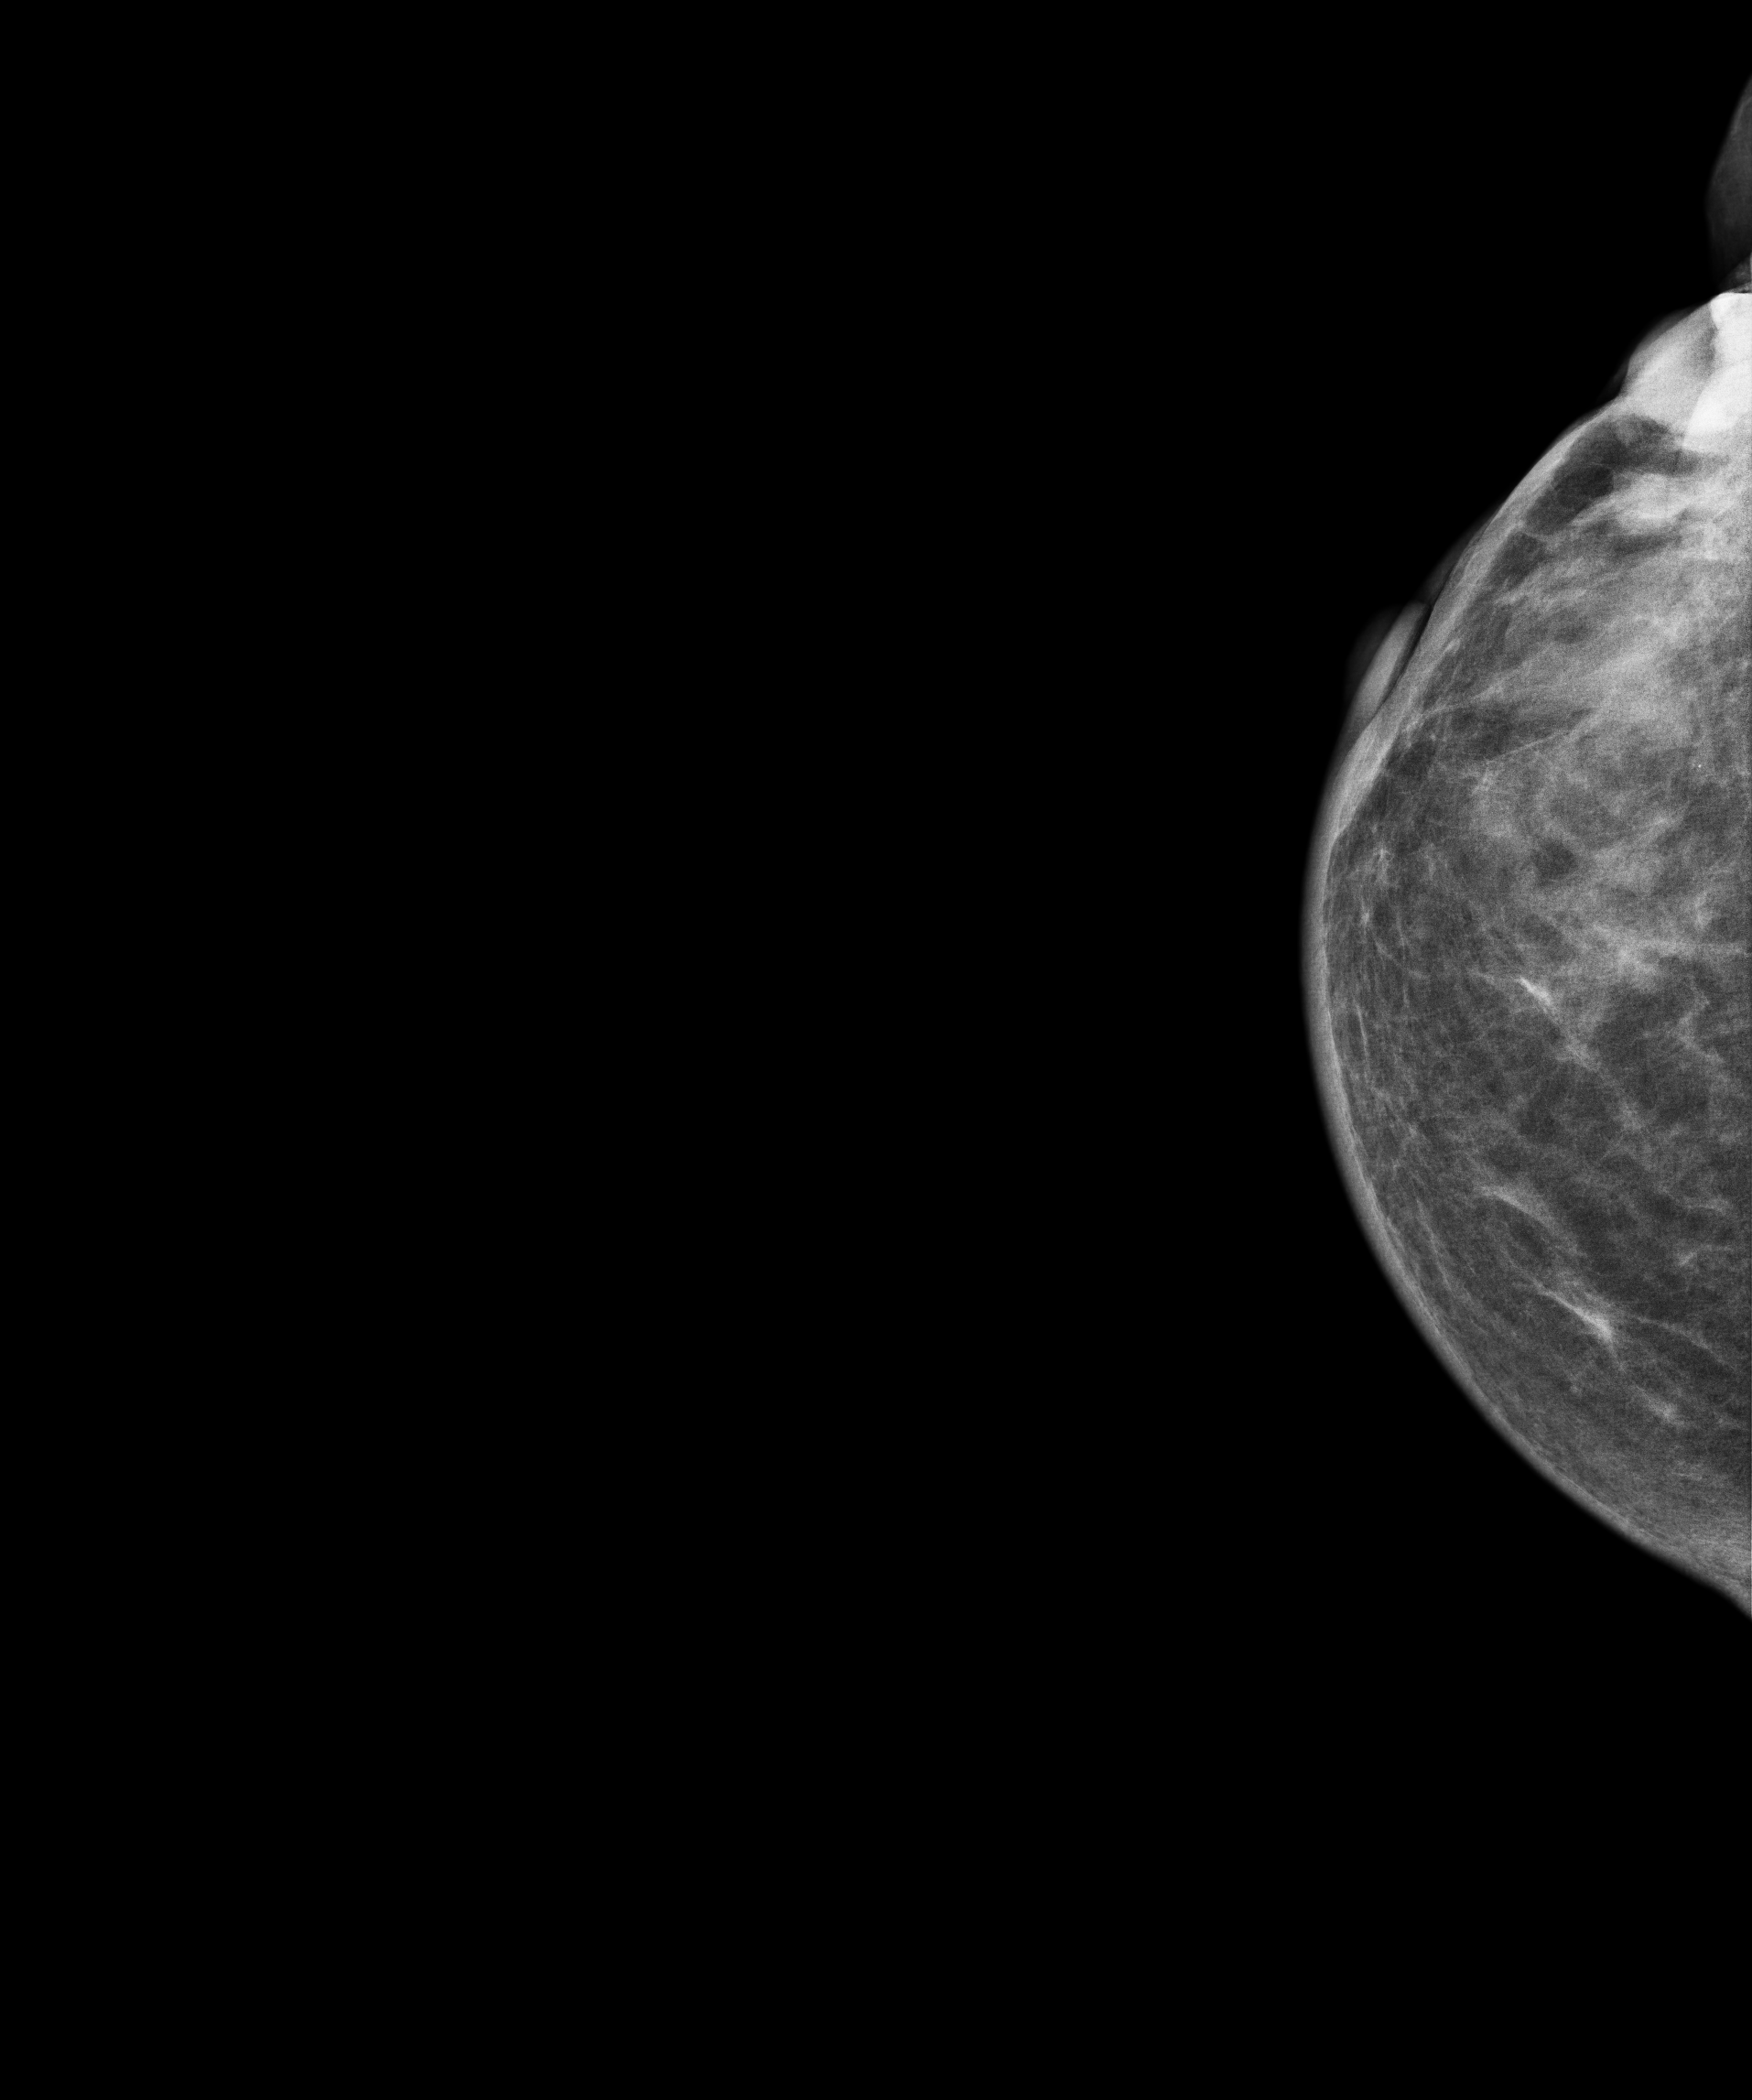
Right-breast mammogram, cranio-caudal. 75 y/o patient.
This breast has a mass, biopsy-proven malignant. Molecular subtype: luminal A.